Digital mammography. Right breast, cranio-caudal projection. Patient age 53.
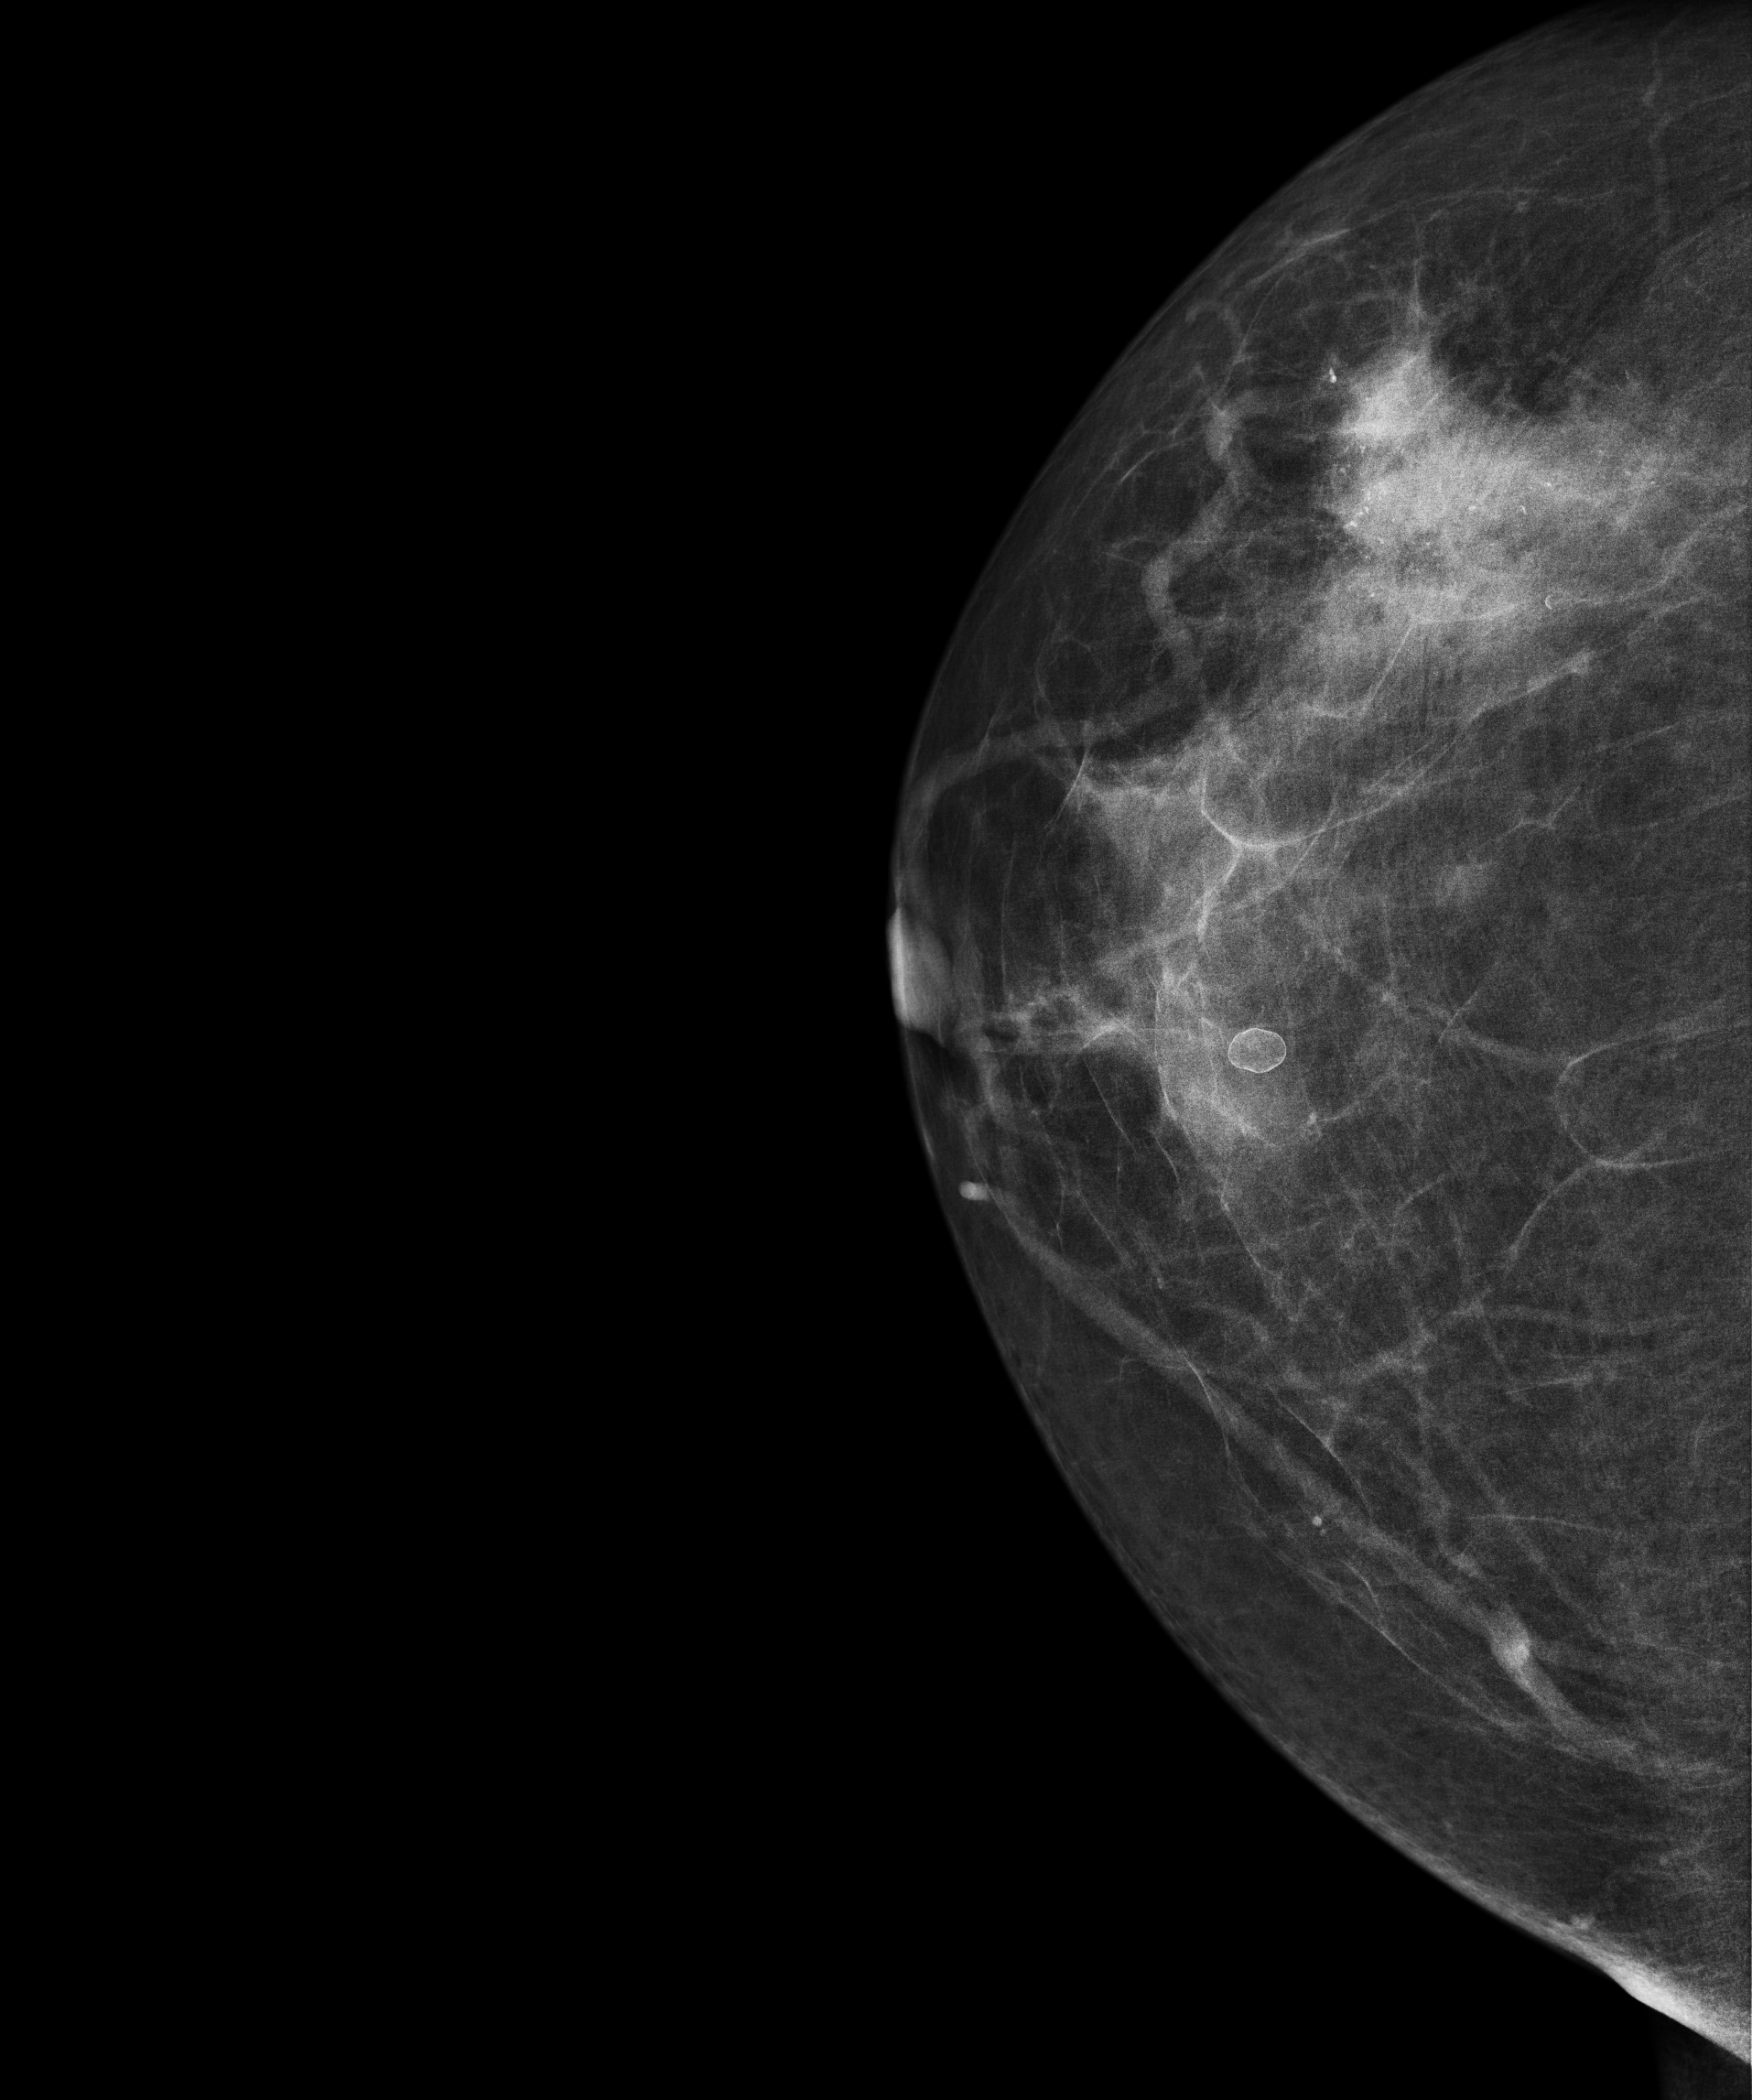
This breast has a mass, pathology-confirmed malignant. Molecular subtype: HER2-enriched.